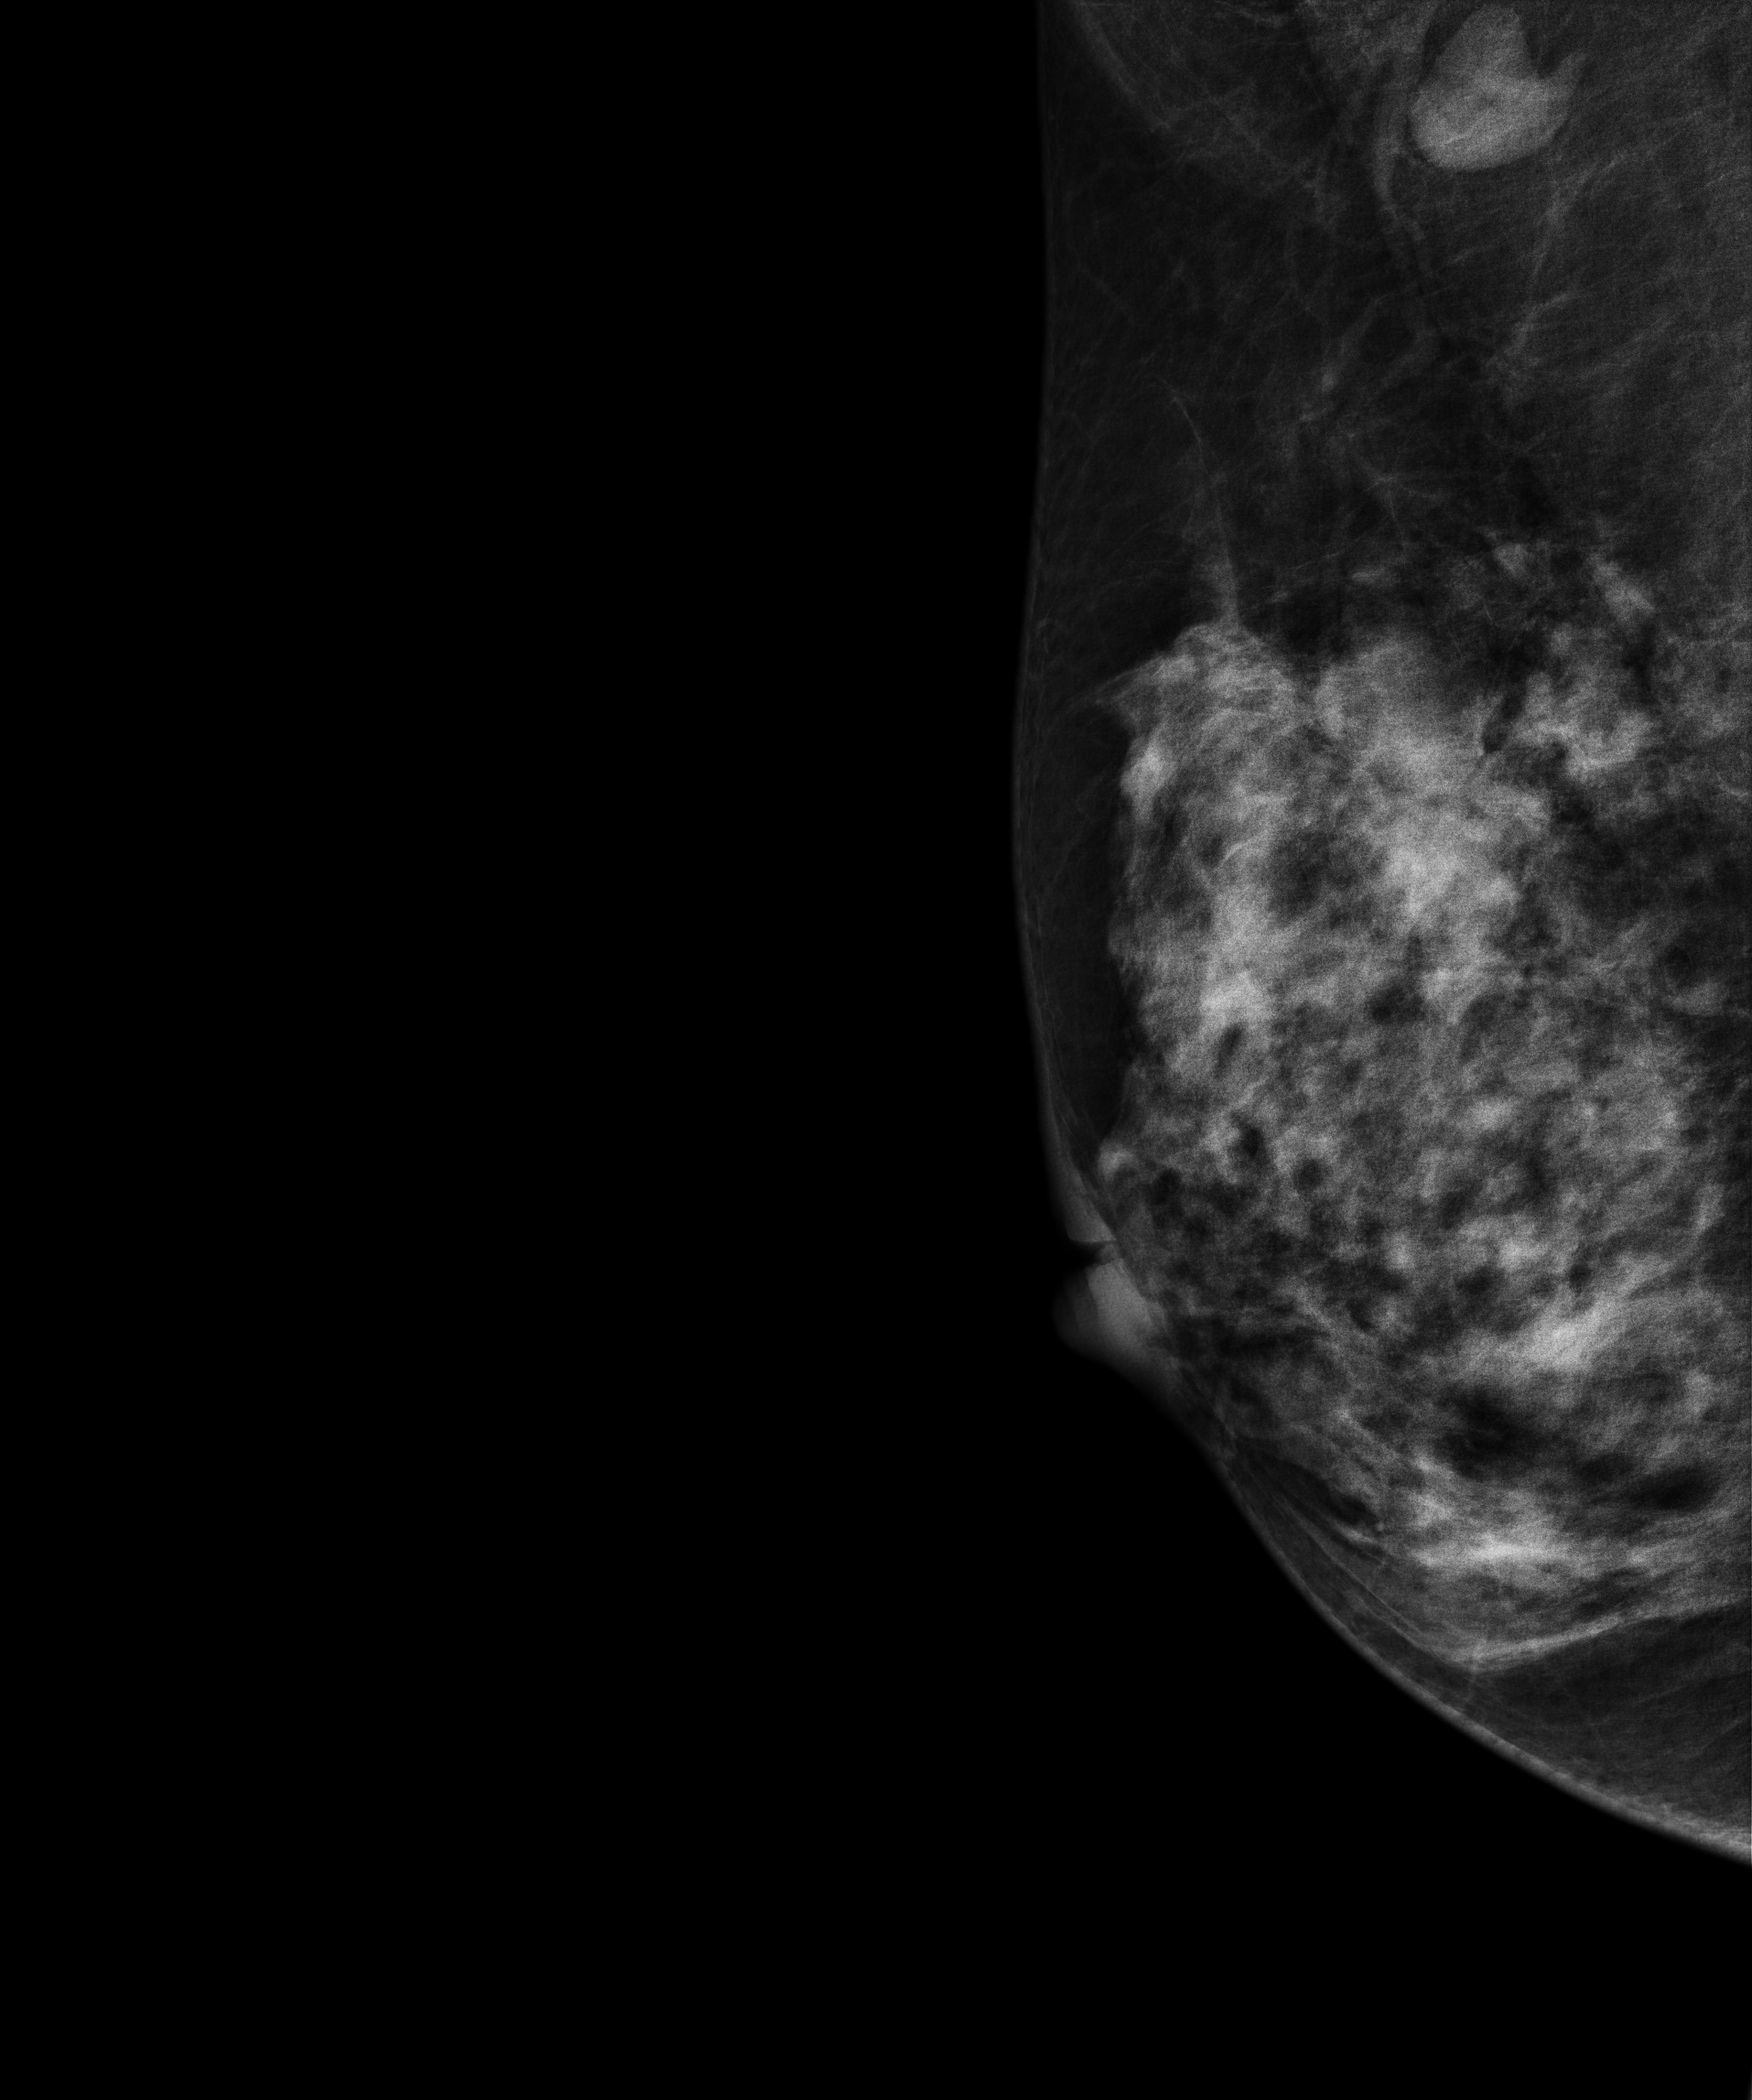
MLO mammogram of the right breast. 47-year-old patient.
This breast has a mass, biopsy-confirmed malignant. Molecular subtype: luminal B.